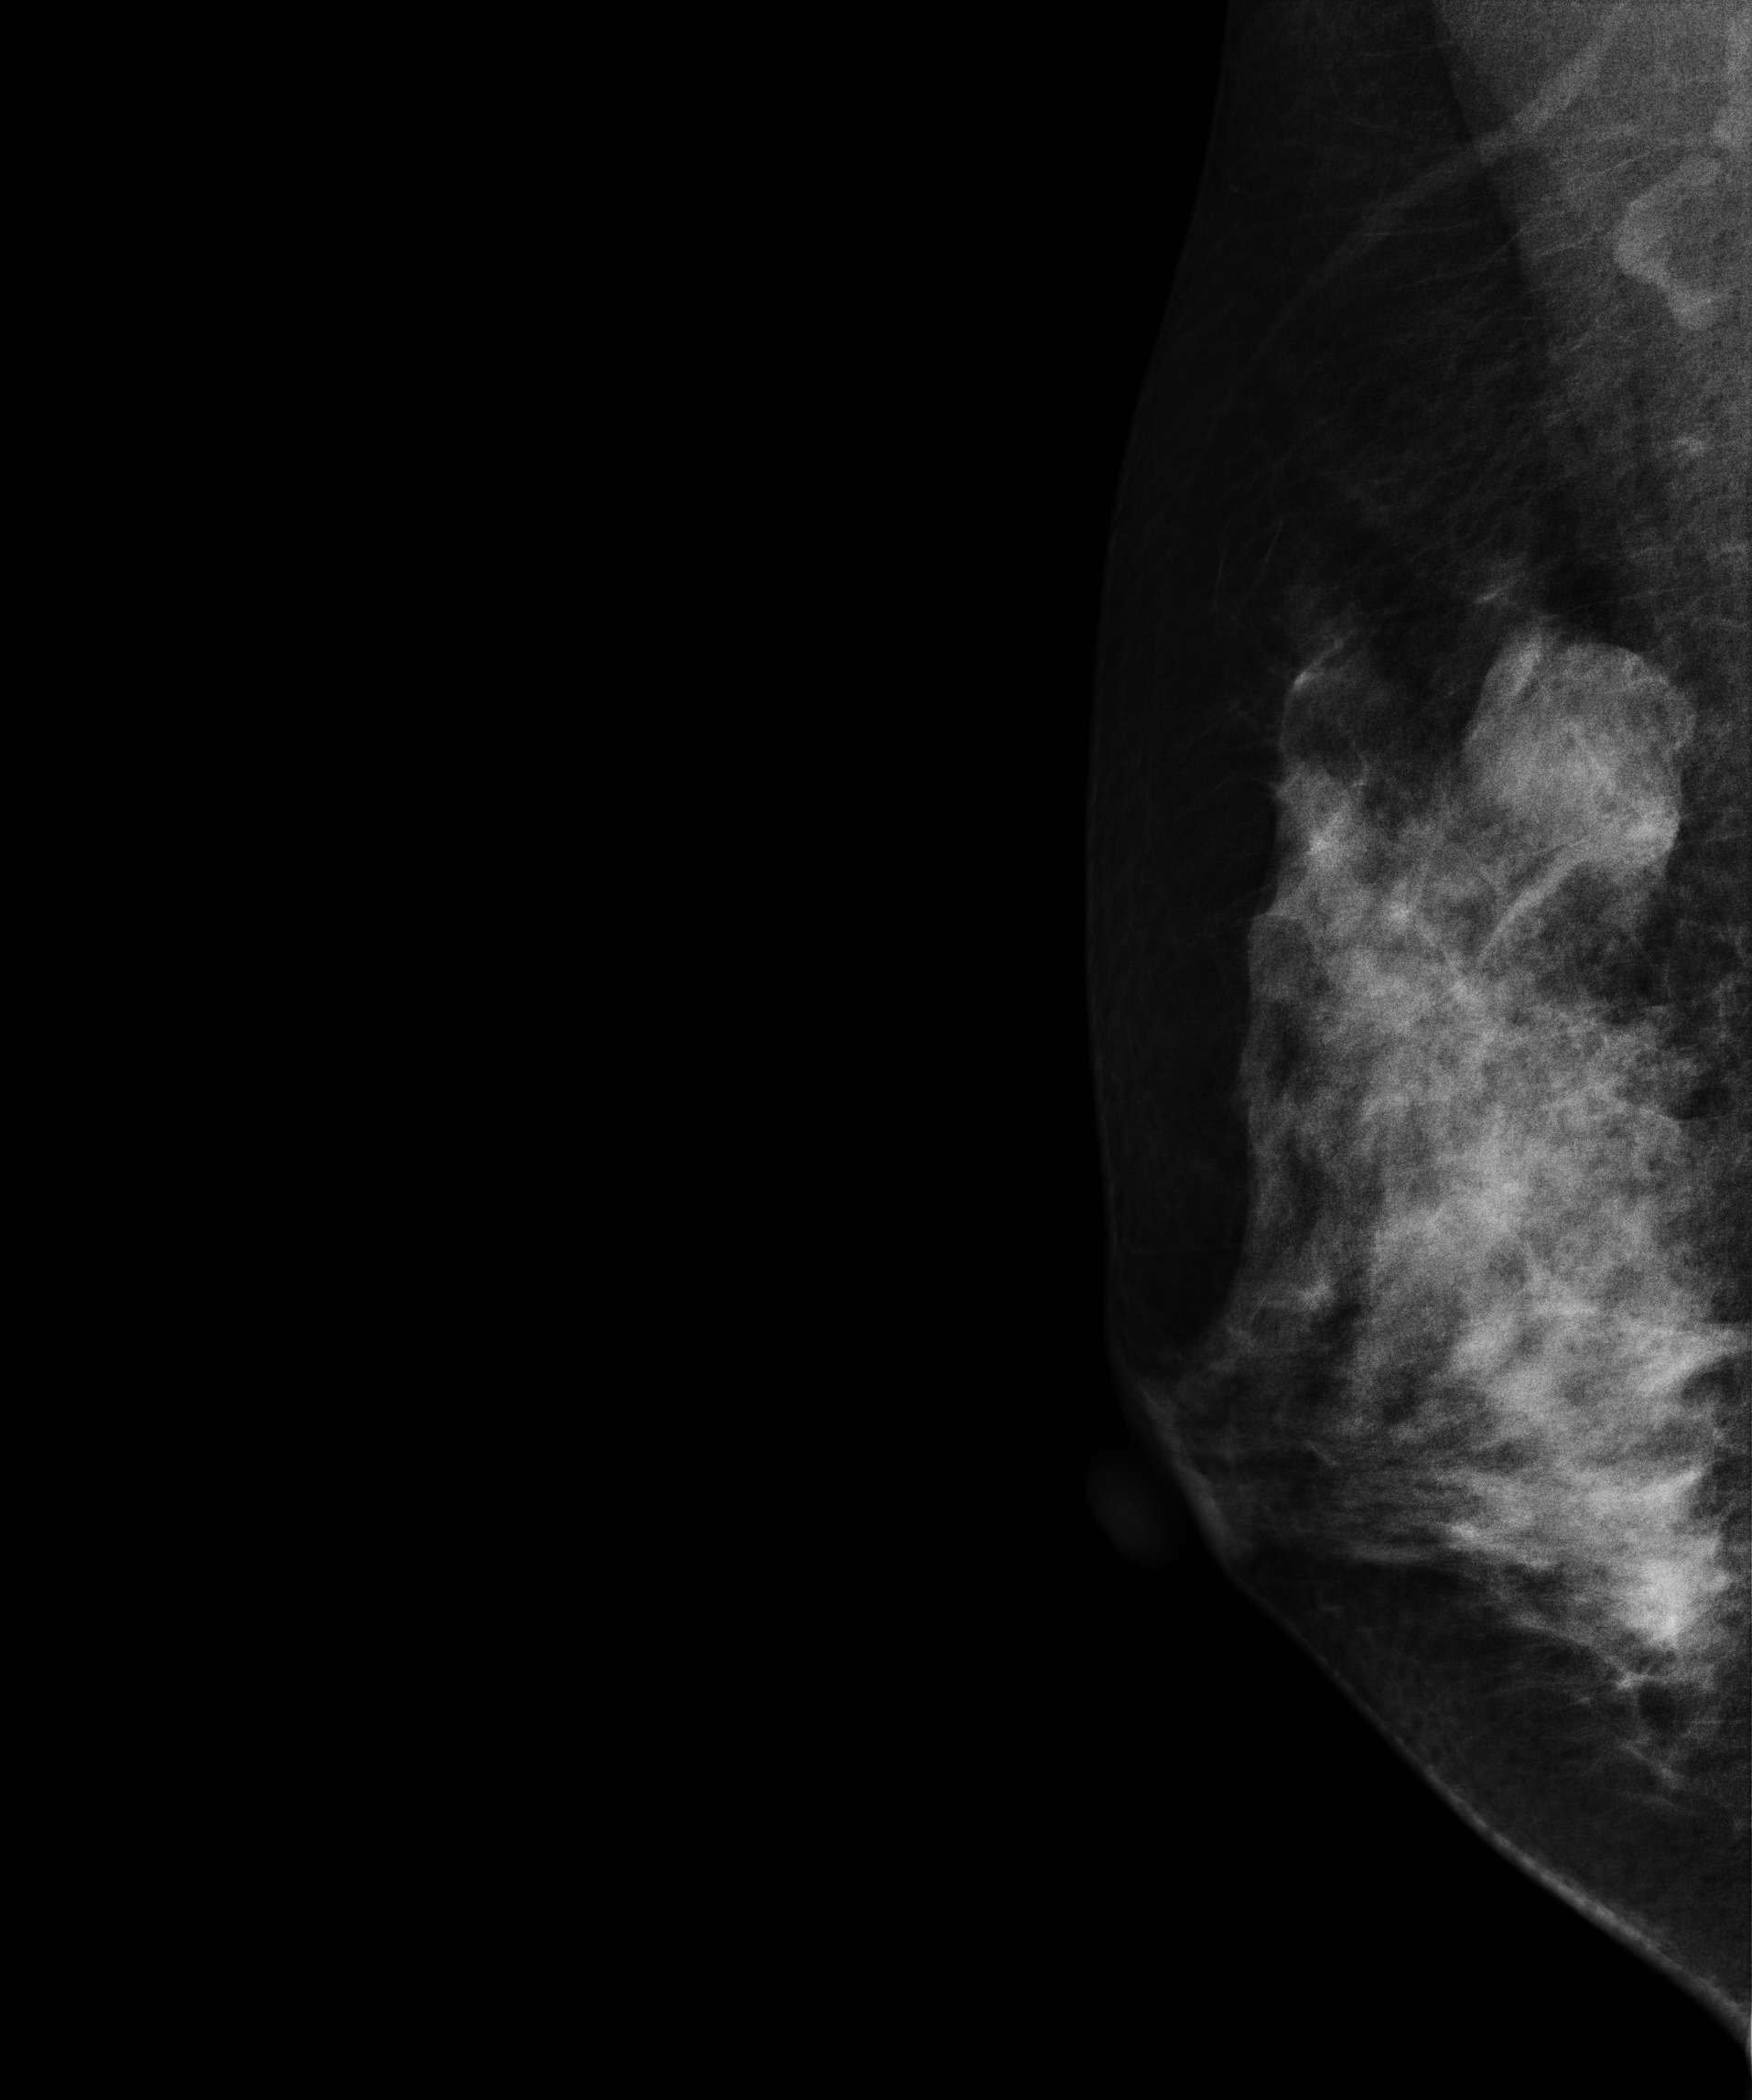
Right-breast mammogram, medio-lateral oblique. Patient age 41.
This breast has a mass, biopsy-proven benign.